Left-breast mammogram, cranio-caudal. 49 y/o patient.
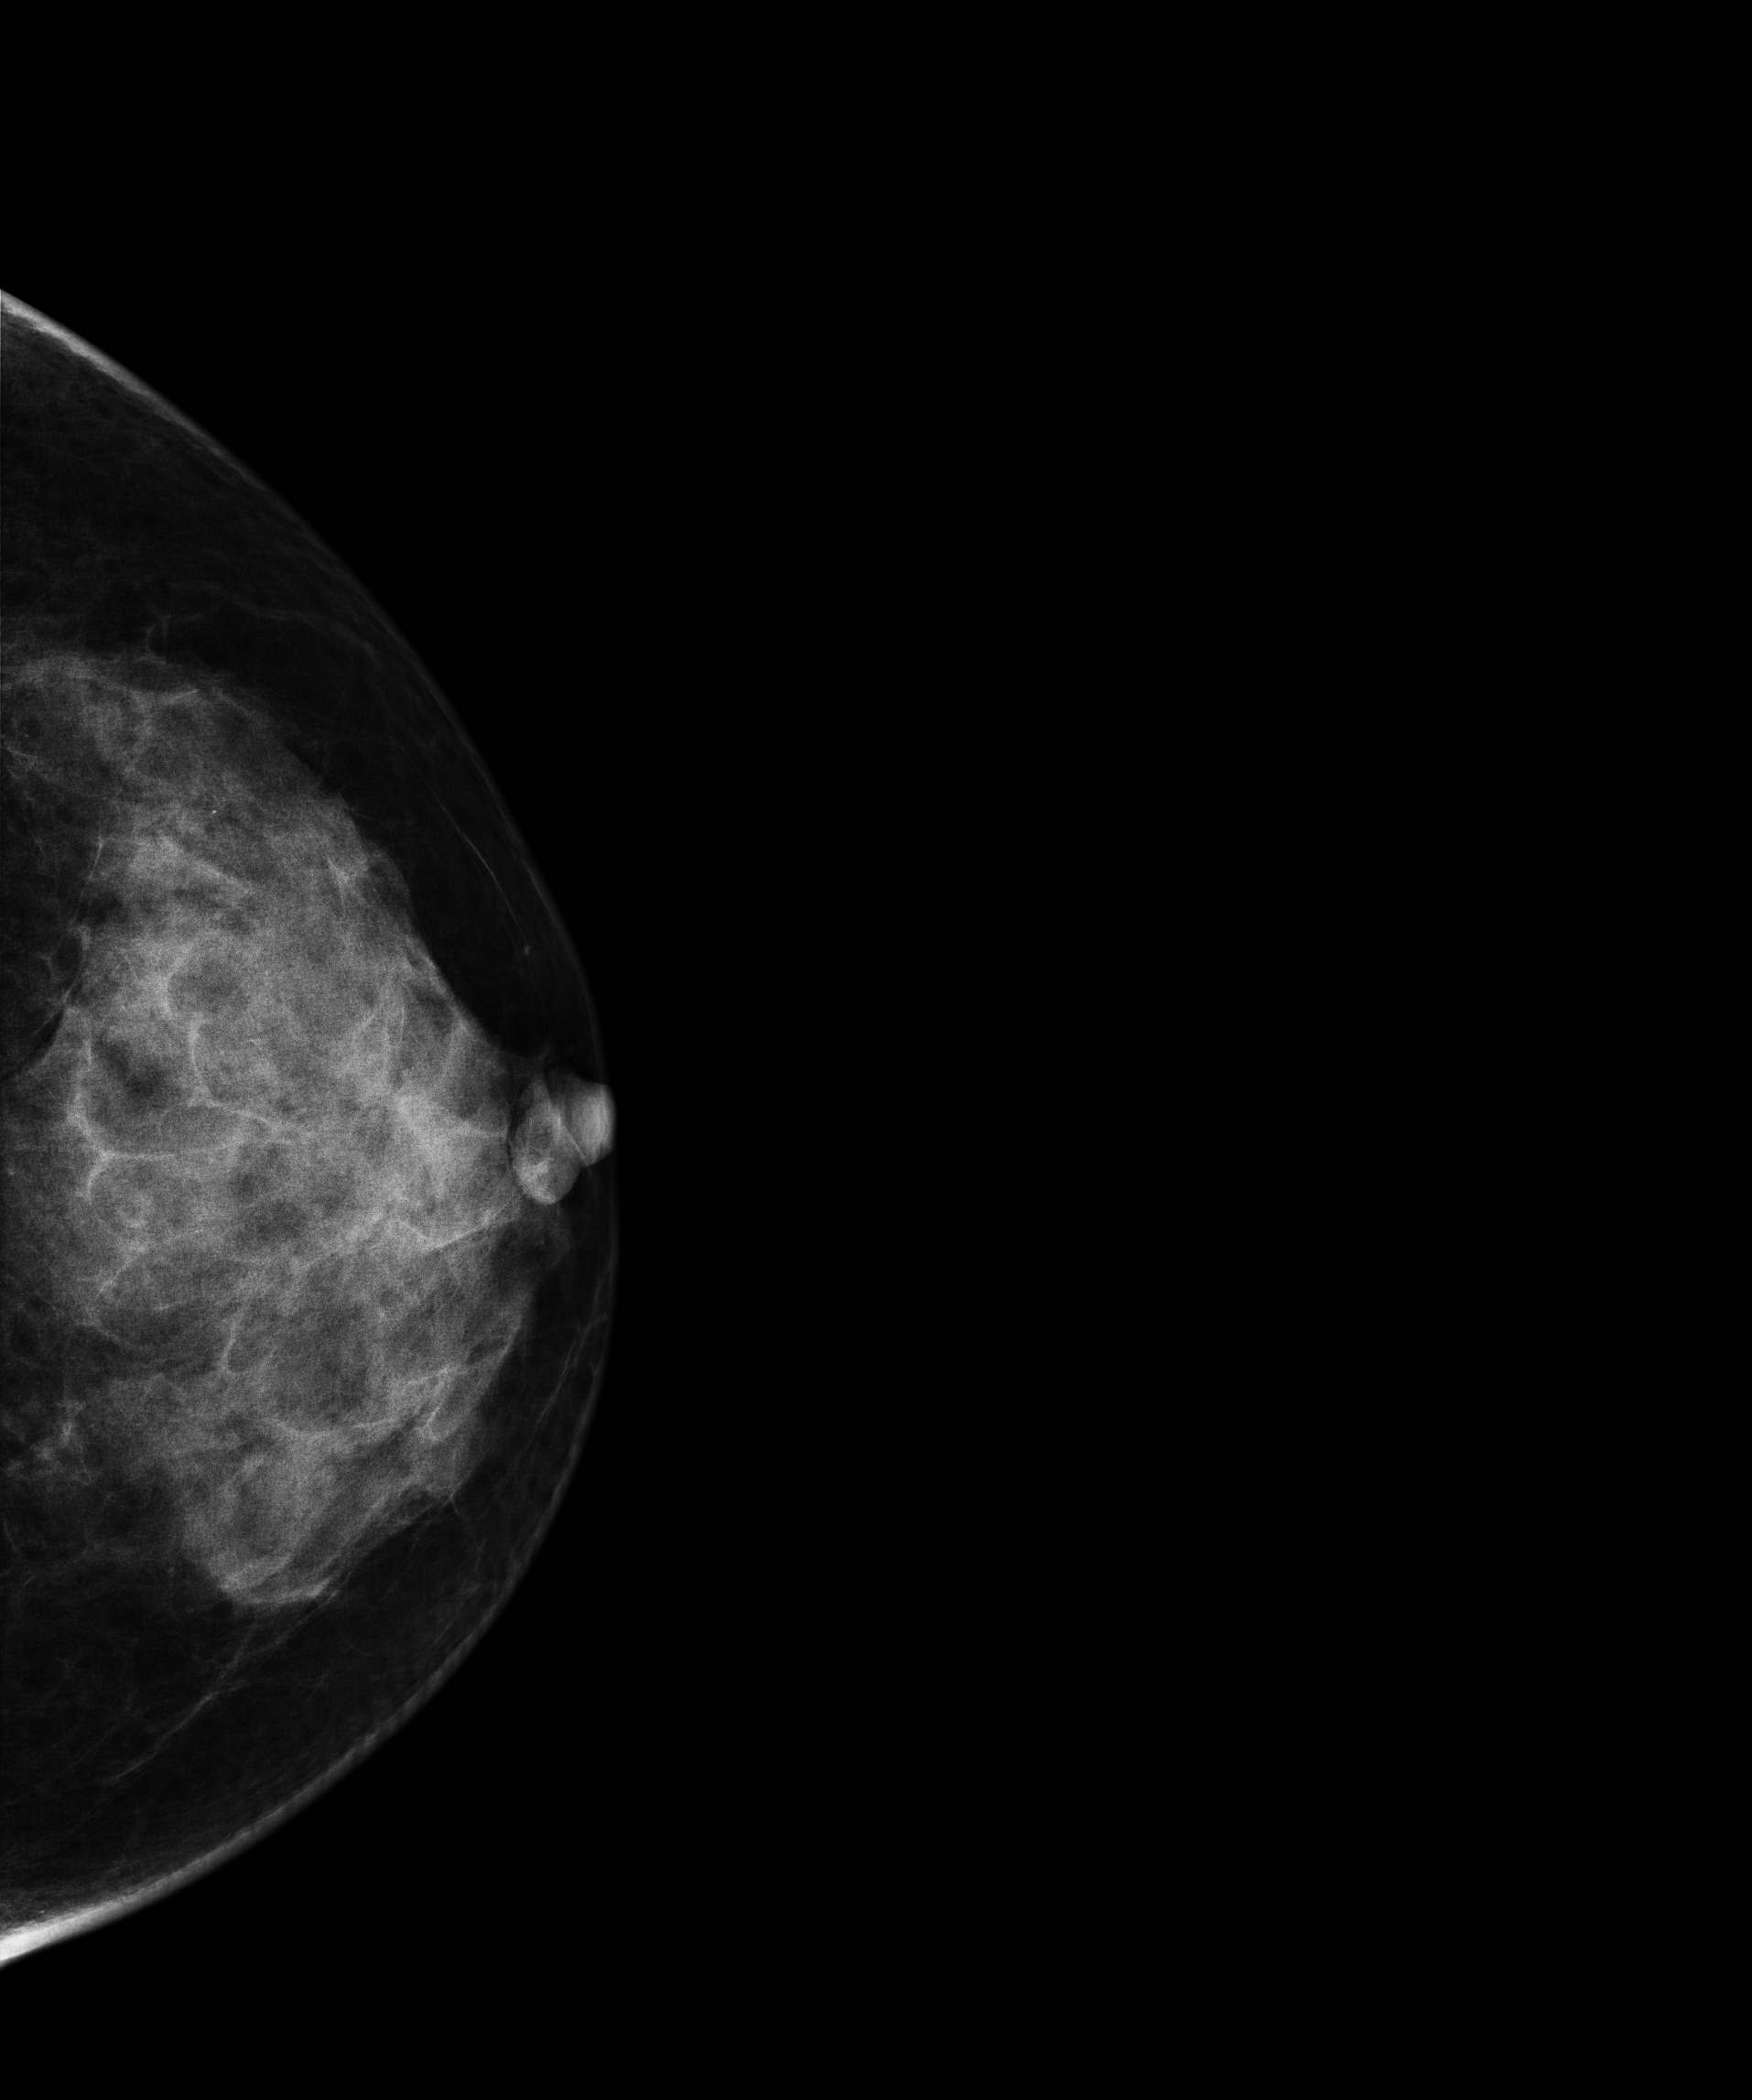
Contralateral breast — no documented abnormality on this side.